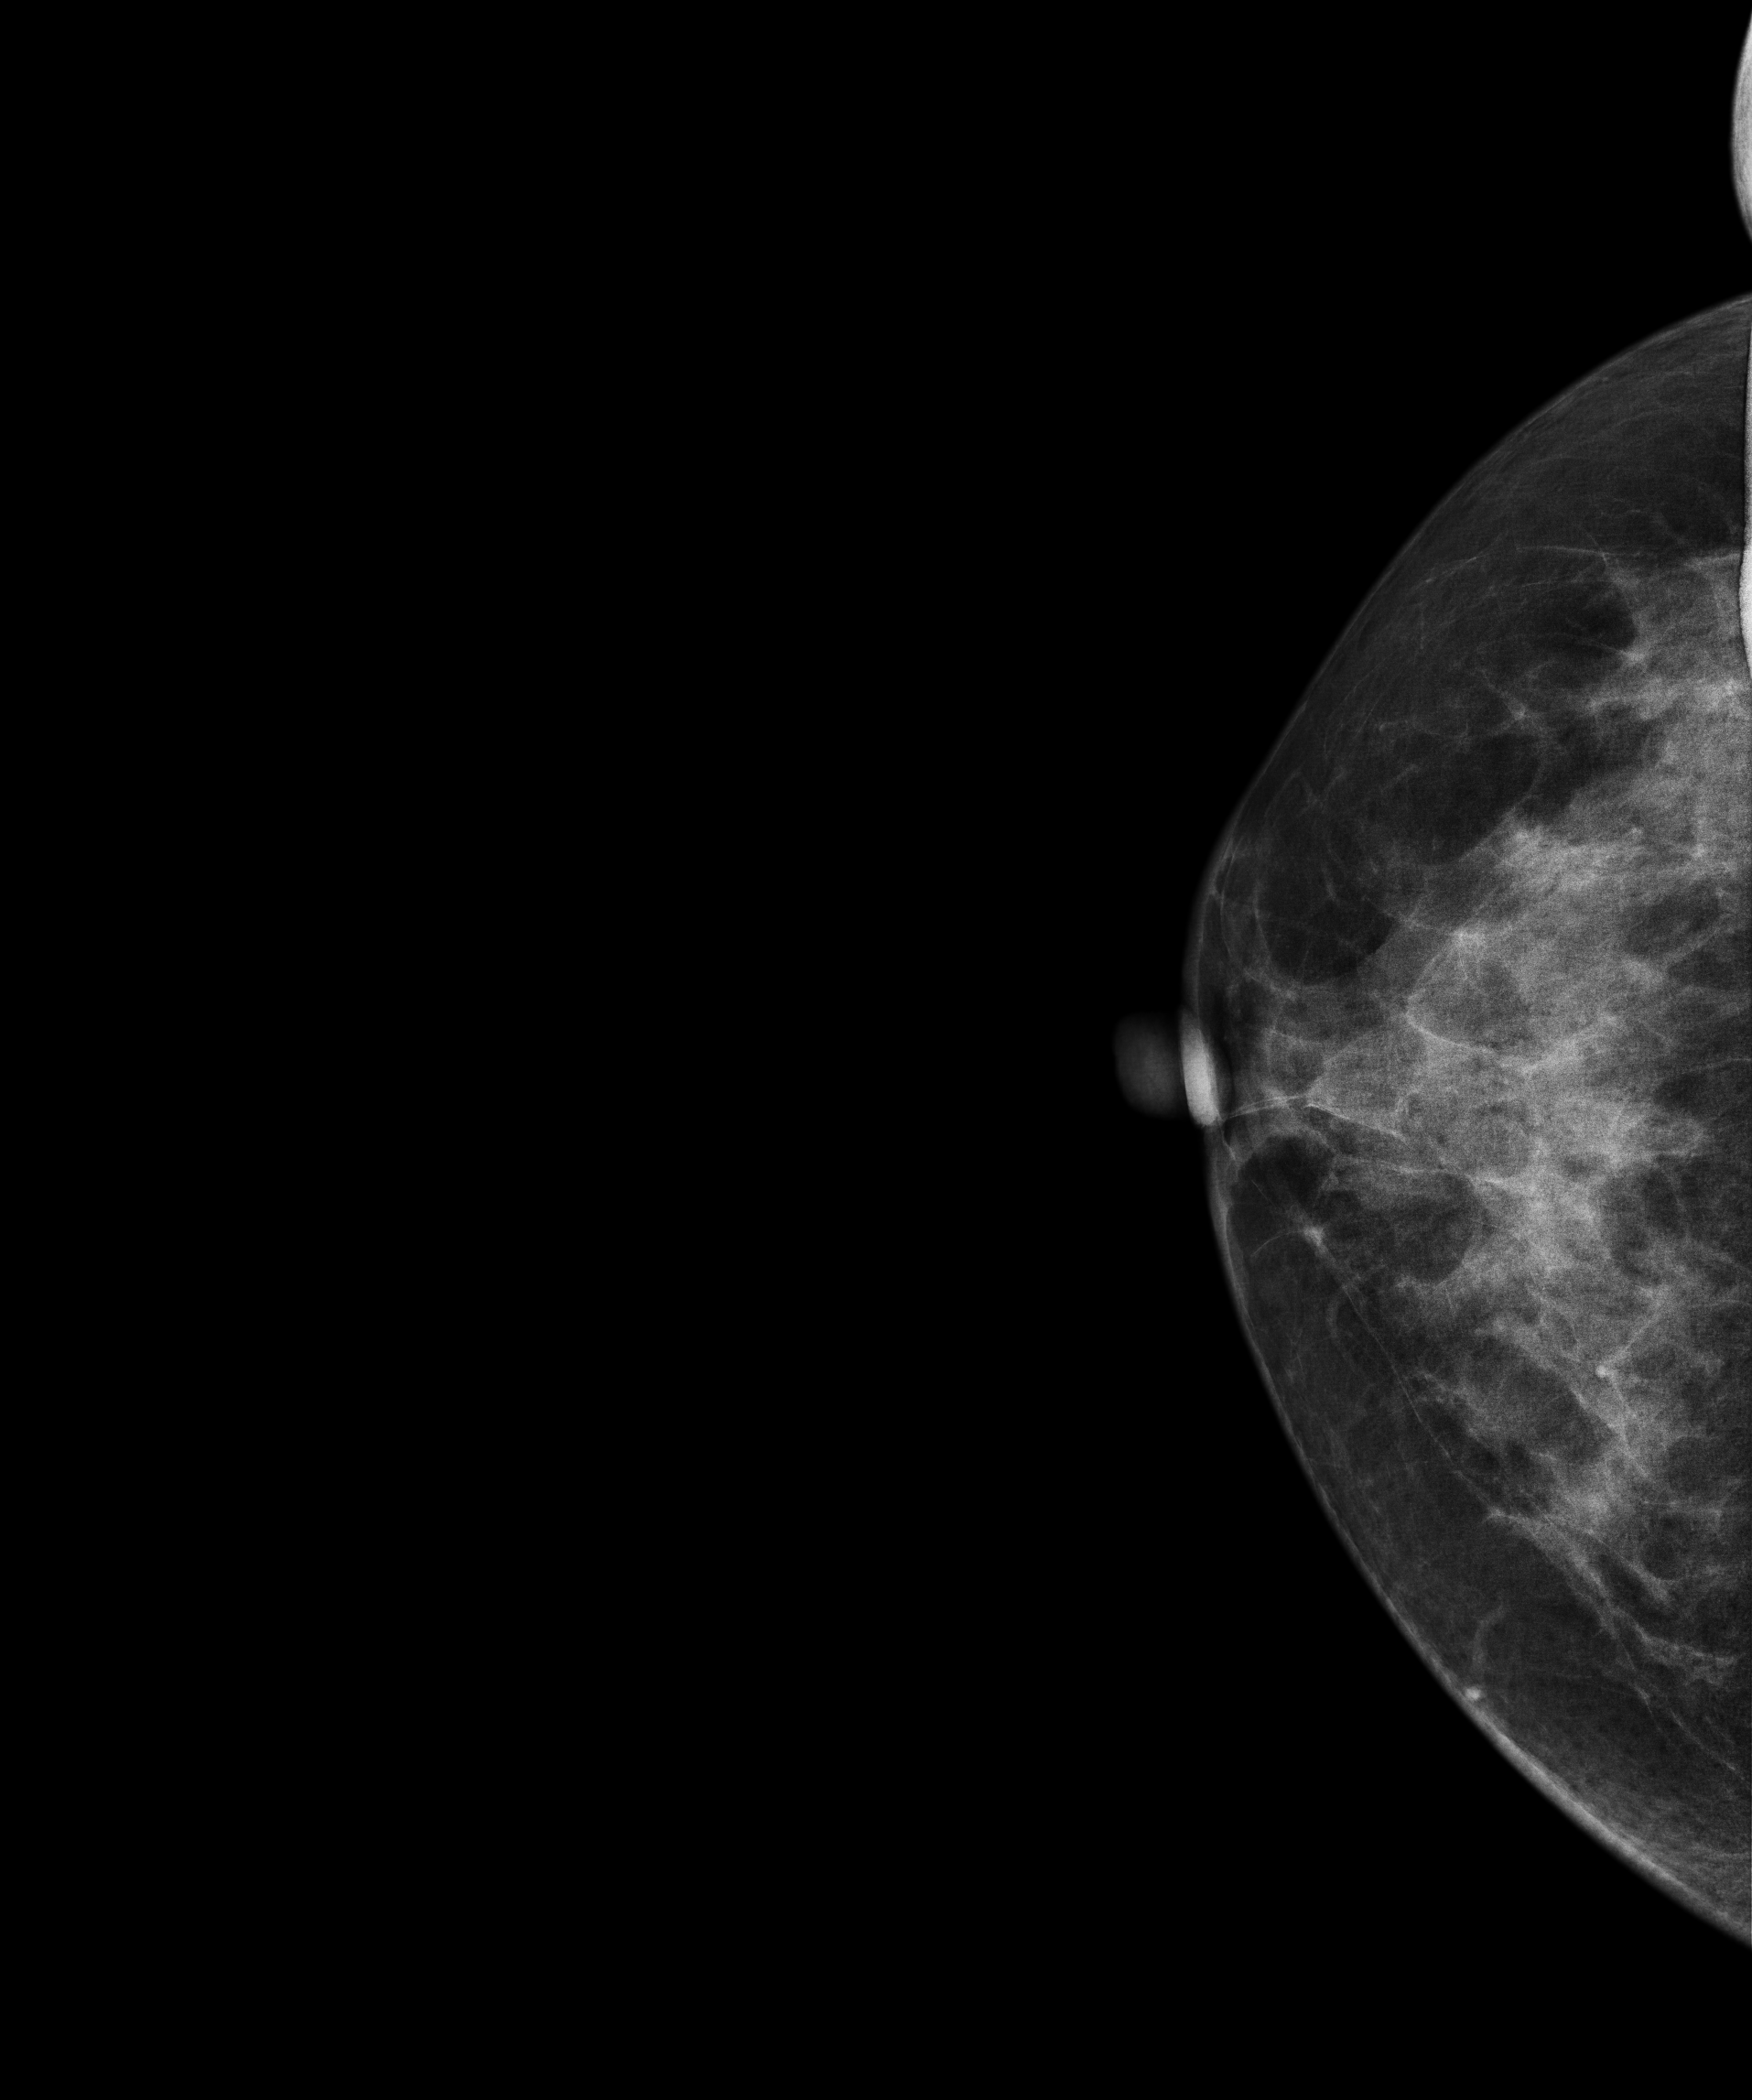
Digital mammography. Right breast, cranio-caudal projection. 51-year-old patient.
Contralateral breast — no documented abnormality on this side.